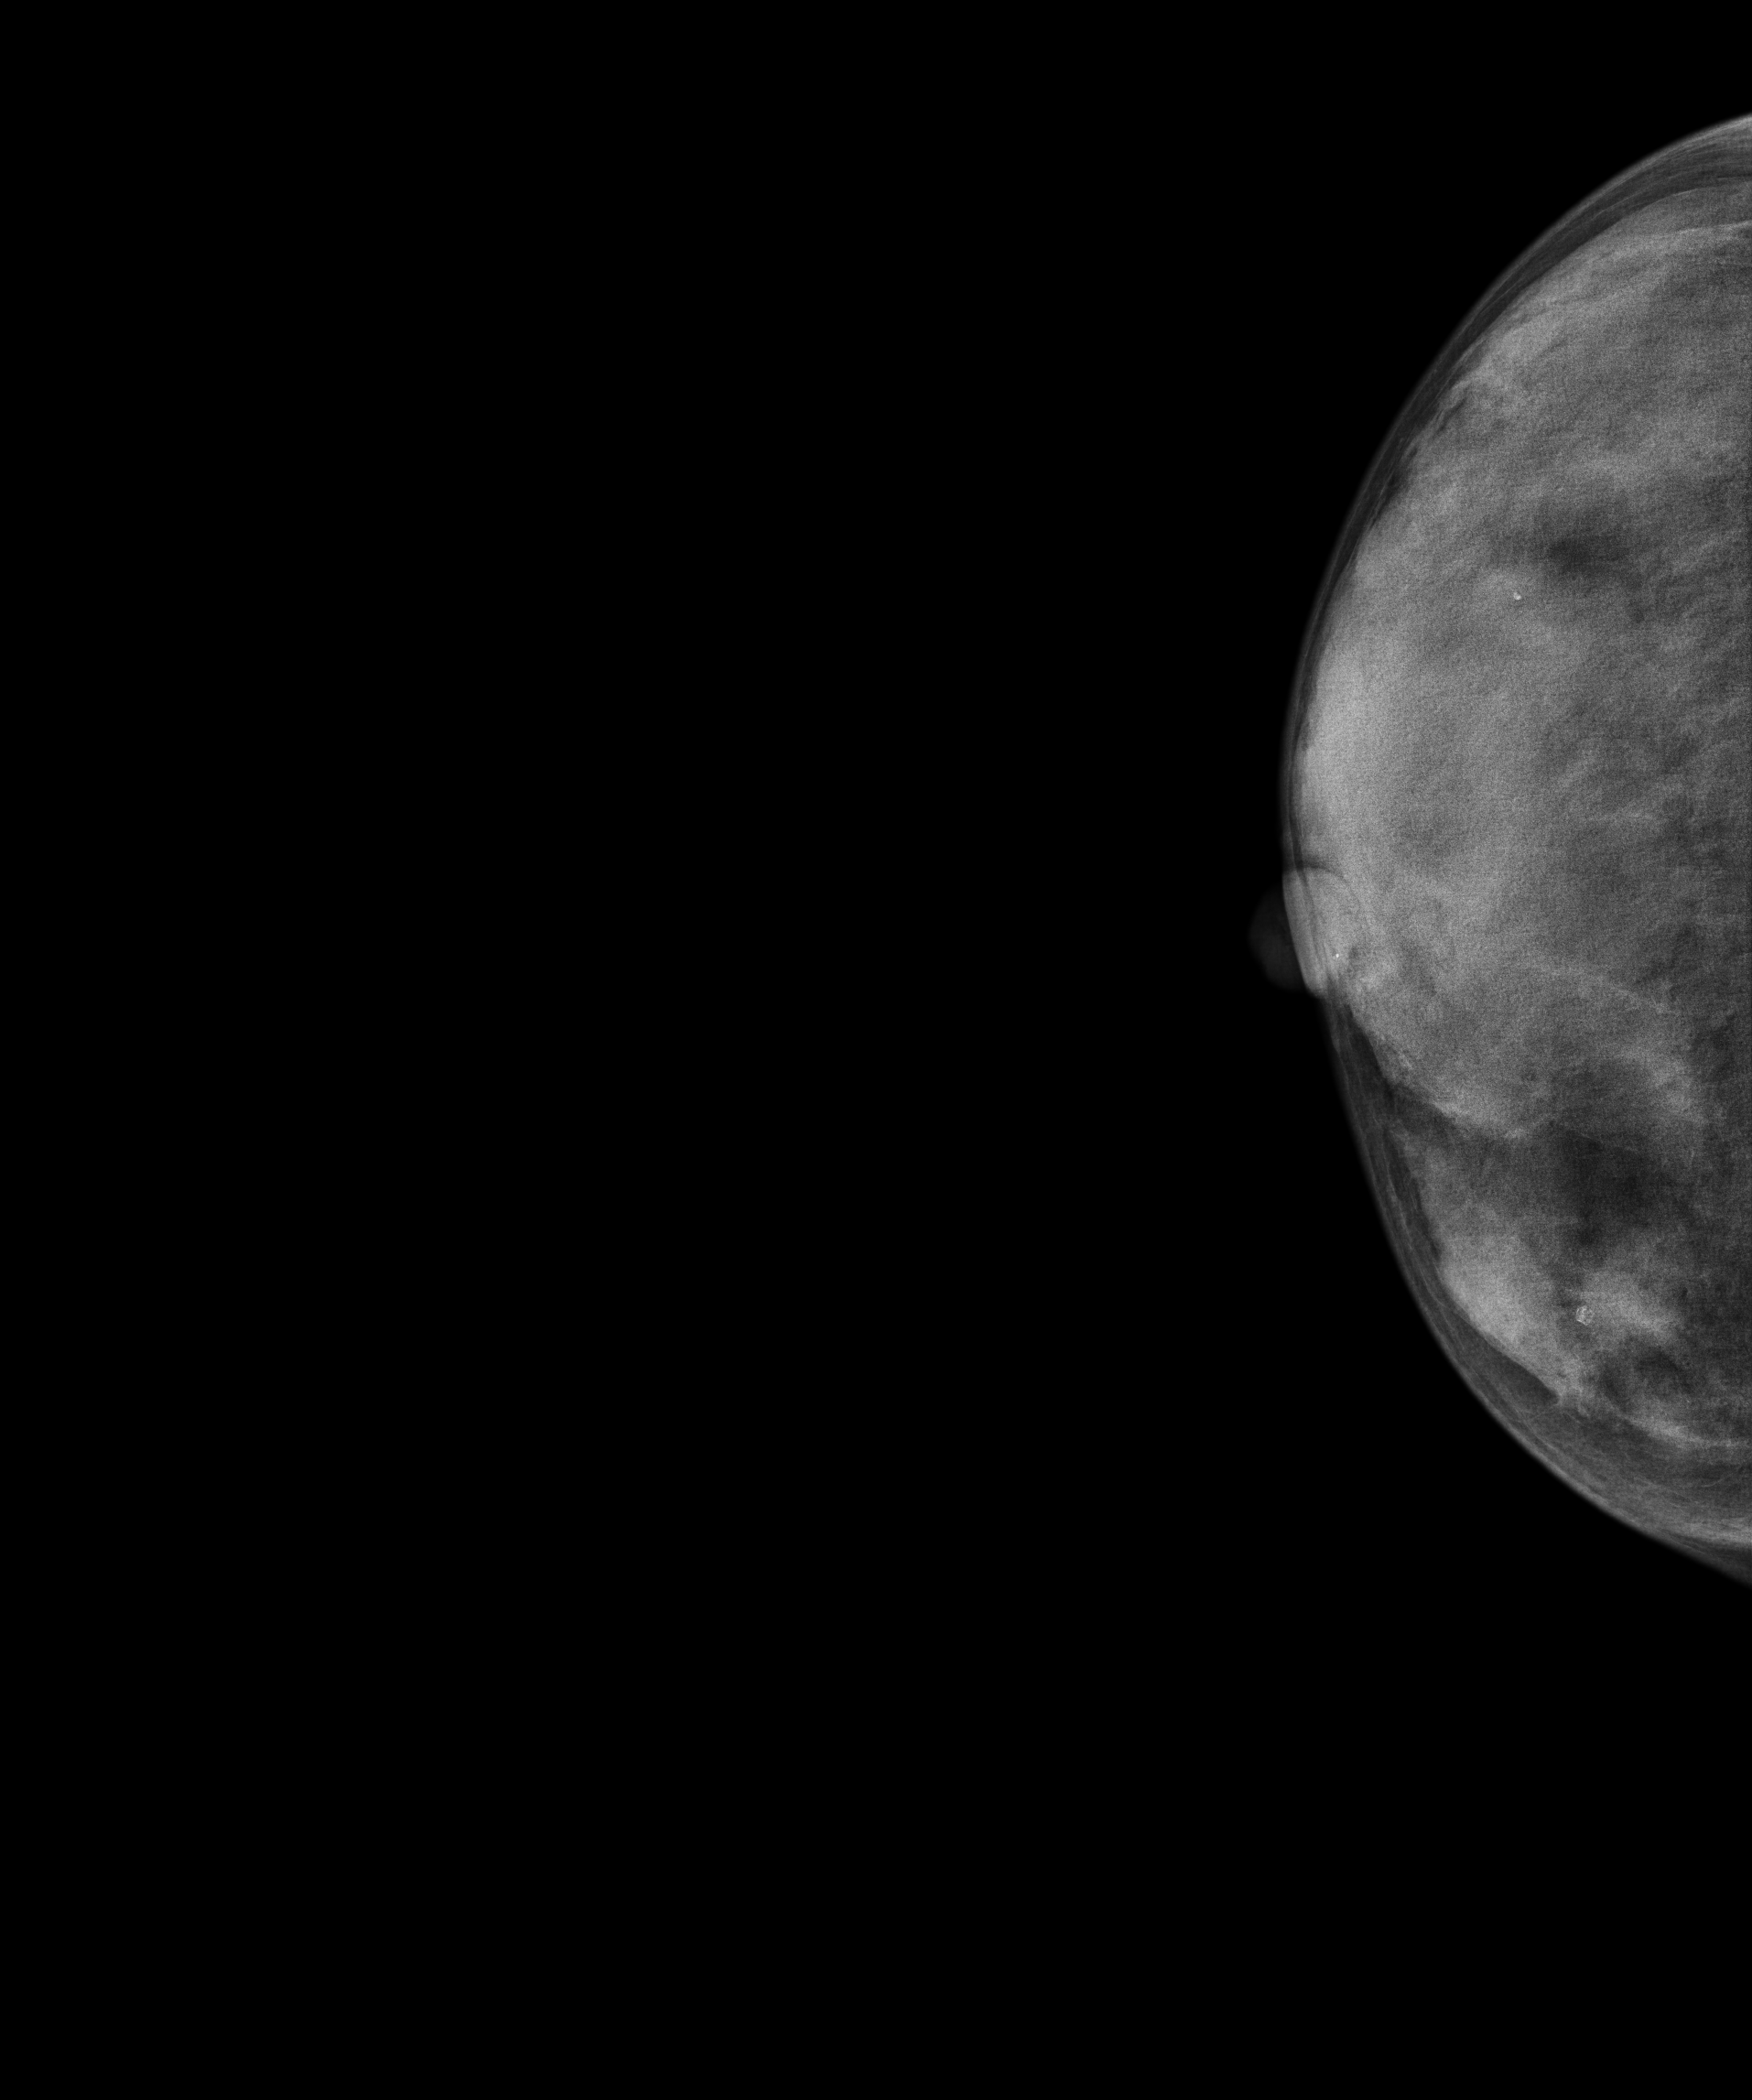
Mammogram, right breast, cranio-caudal view. 38 y/o patient.
This breast has a mass and calcifications, pathology-confirmed benign.